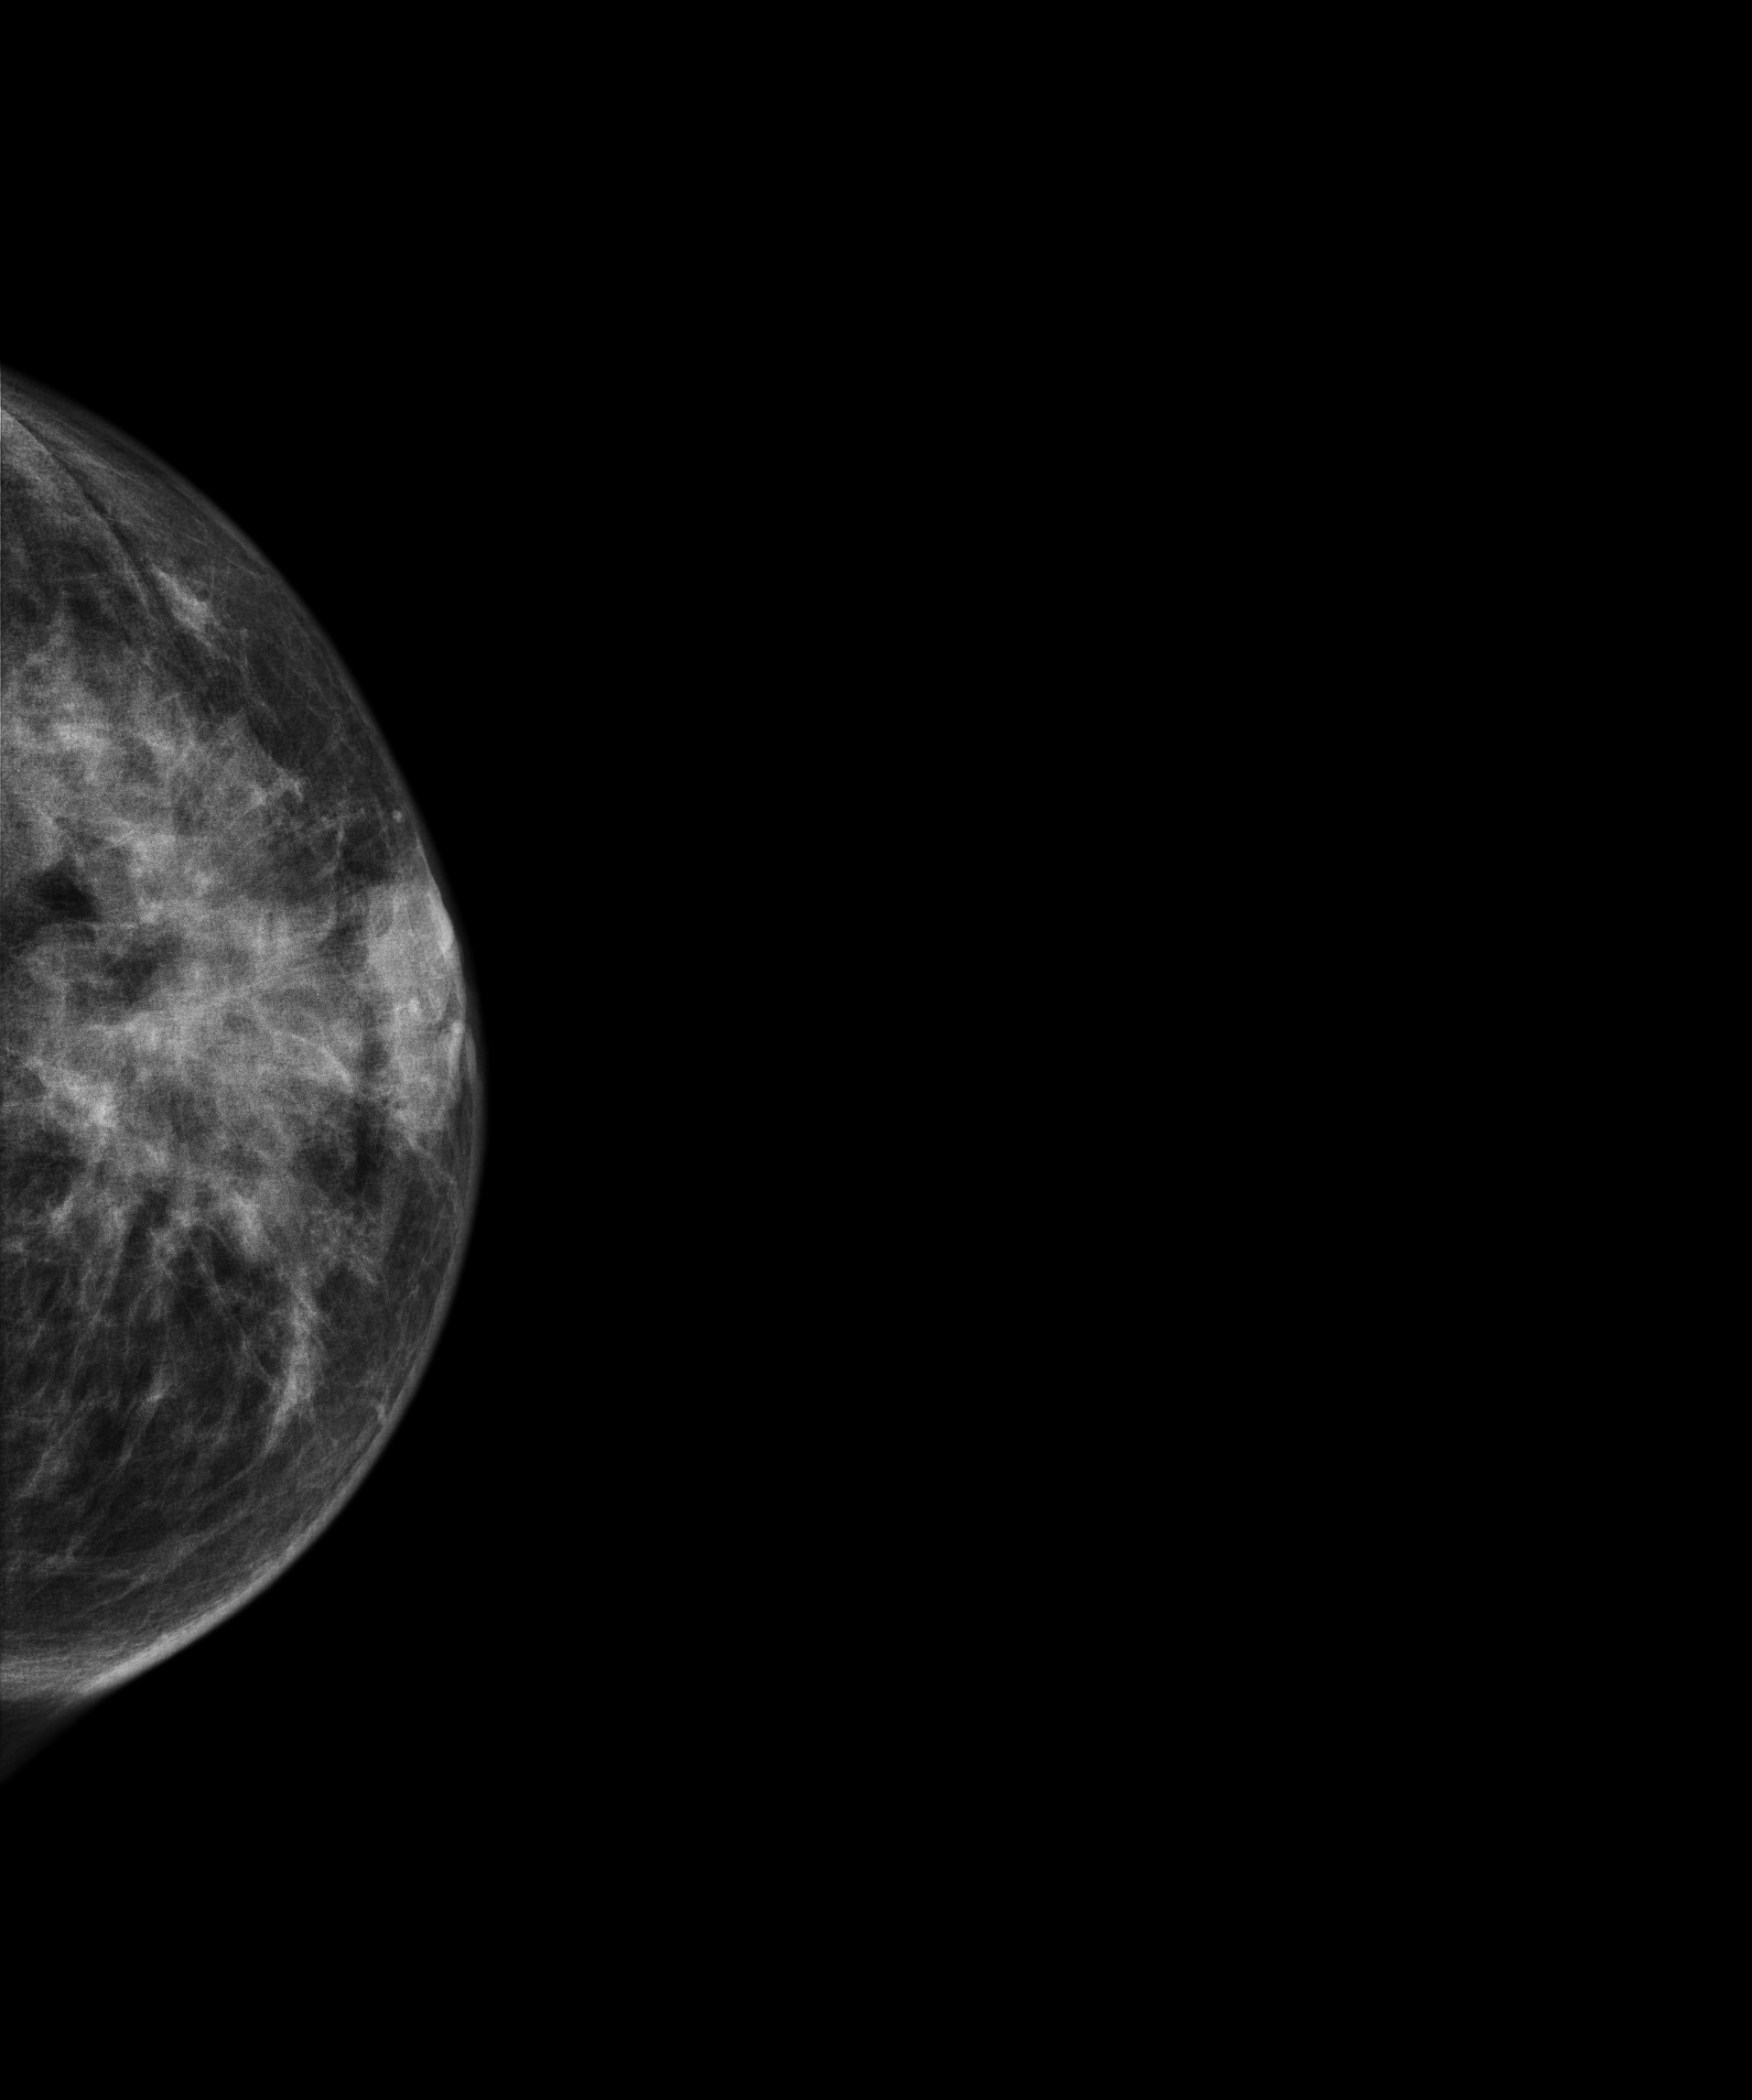
Digital mammography. Left breast, CC projection. Patient age 43.
This breast has a mass, biopsy-proven malignant.